Right-breast mammogram, CC. 60-year-old patient.
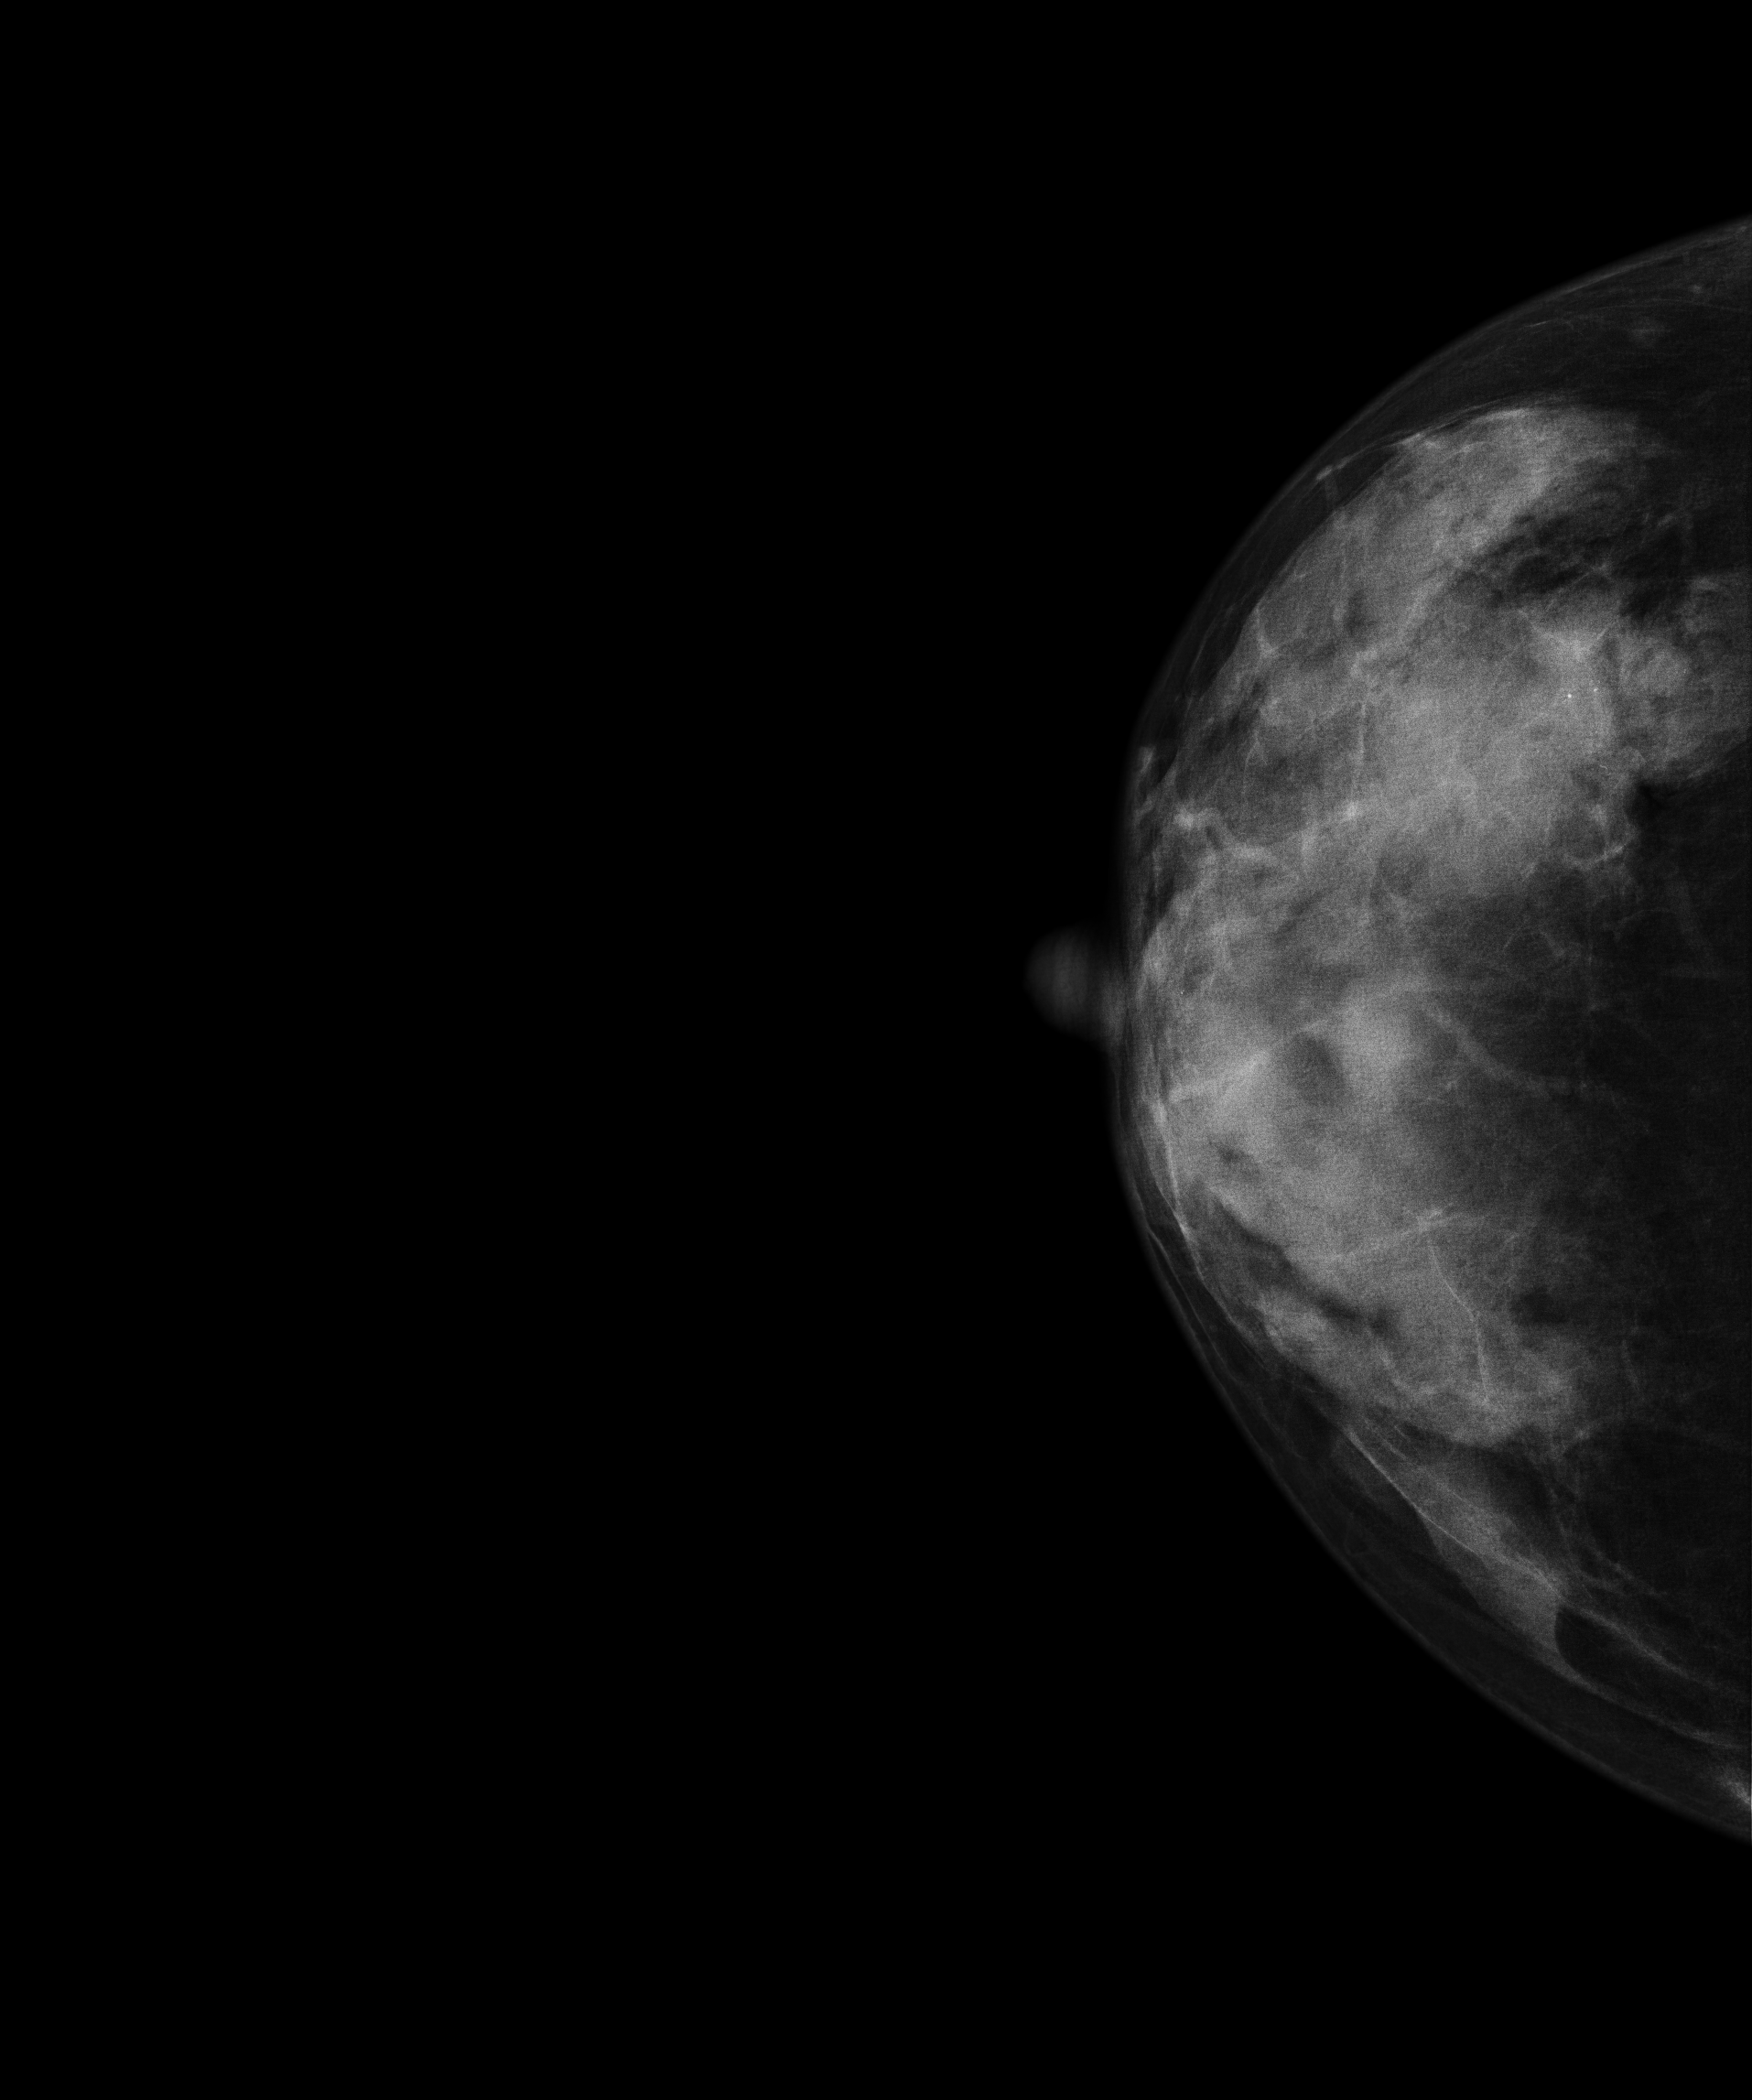
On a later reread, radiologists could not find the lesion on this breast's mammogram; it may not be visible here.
This breast has calcifications, histologically confirmed malignant. Molecular subtype: luminal B.